Mammogram, right breast, cranio-caudal view. Patient age 44.
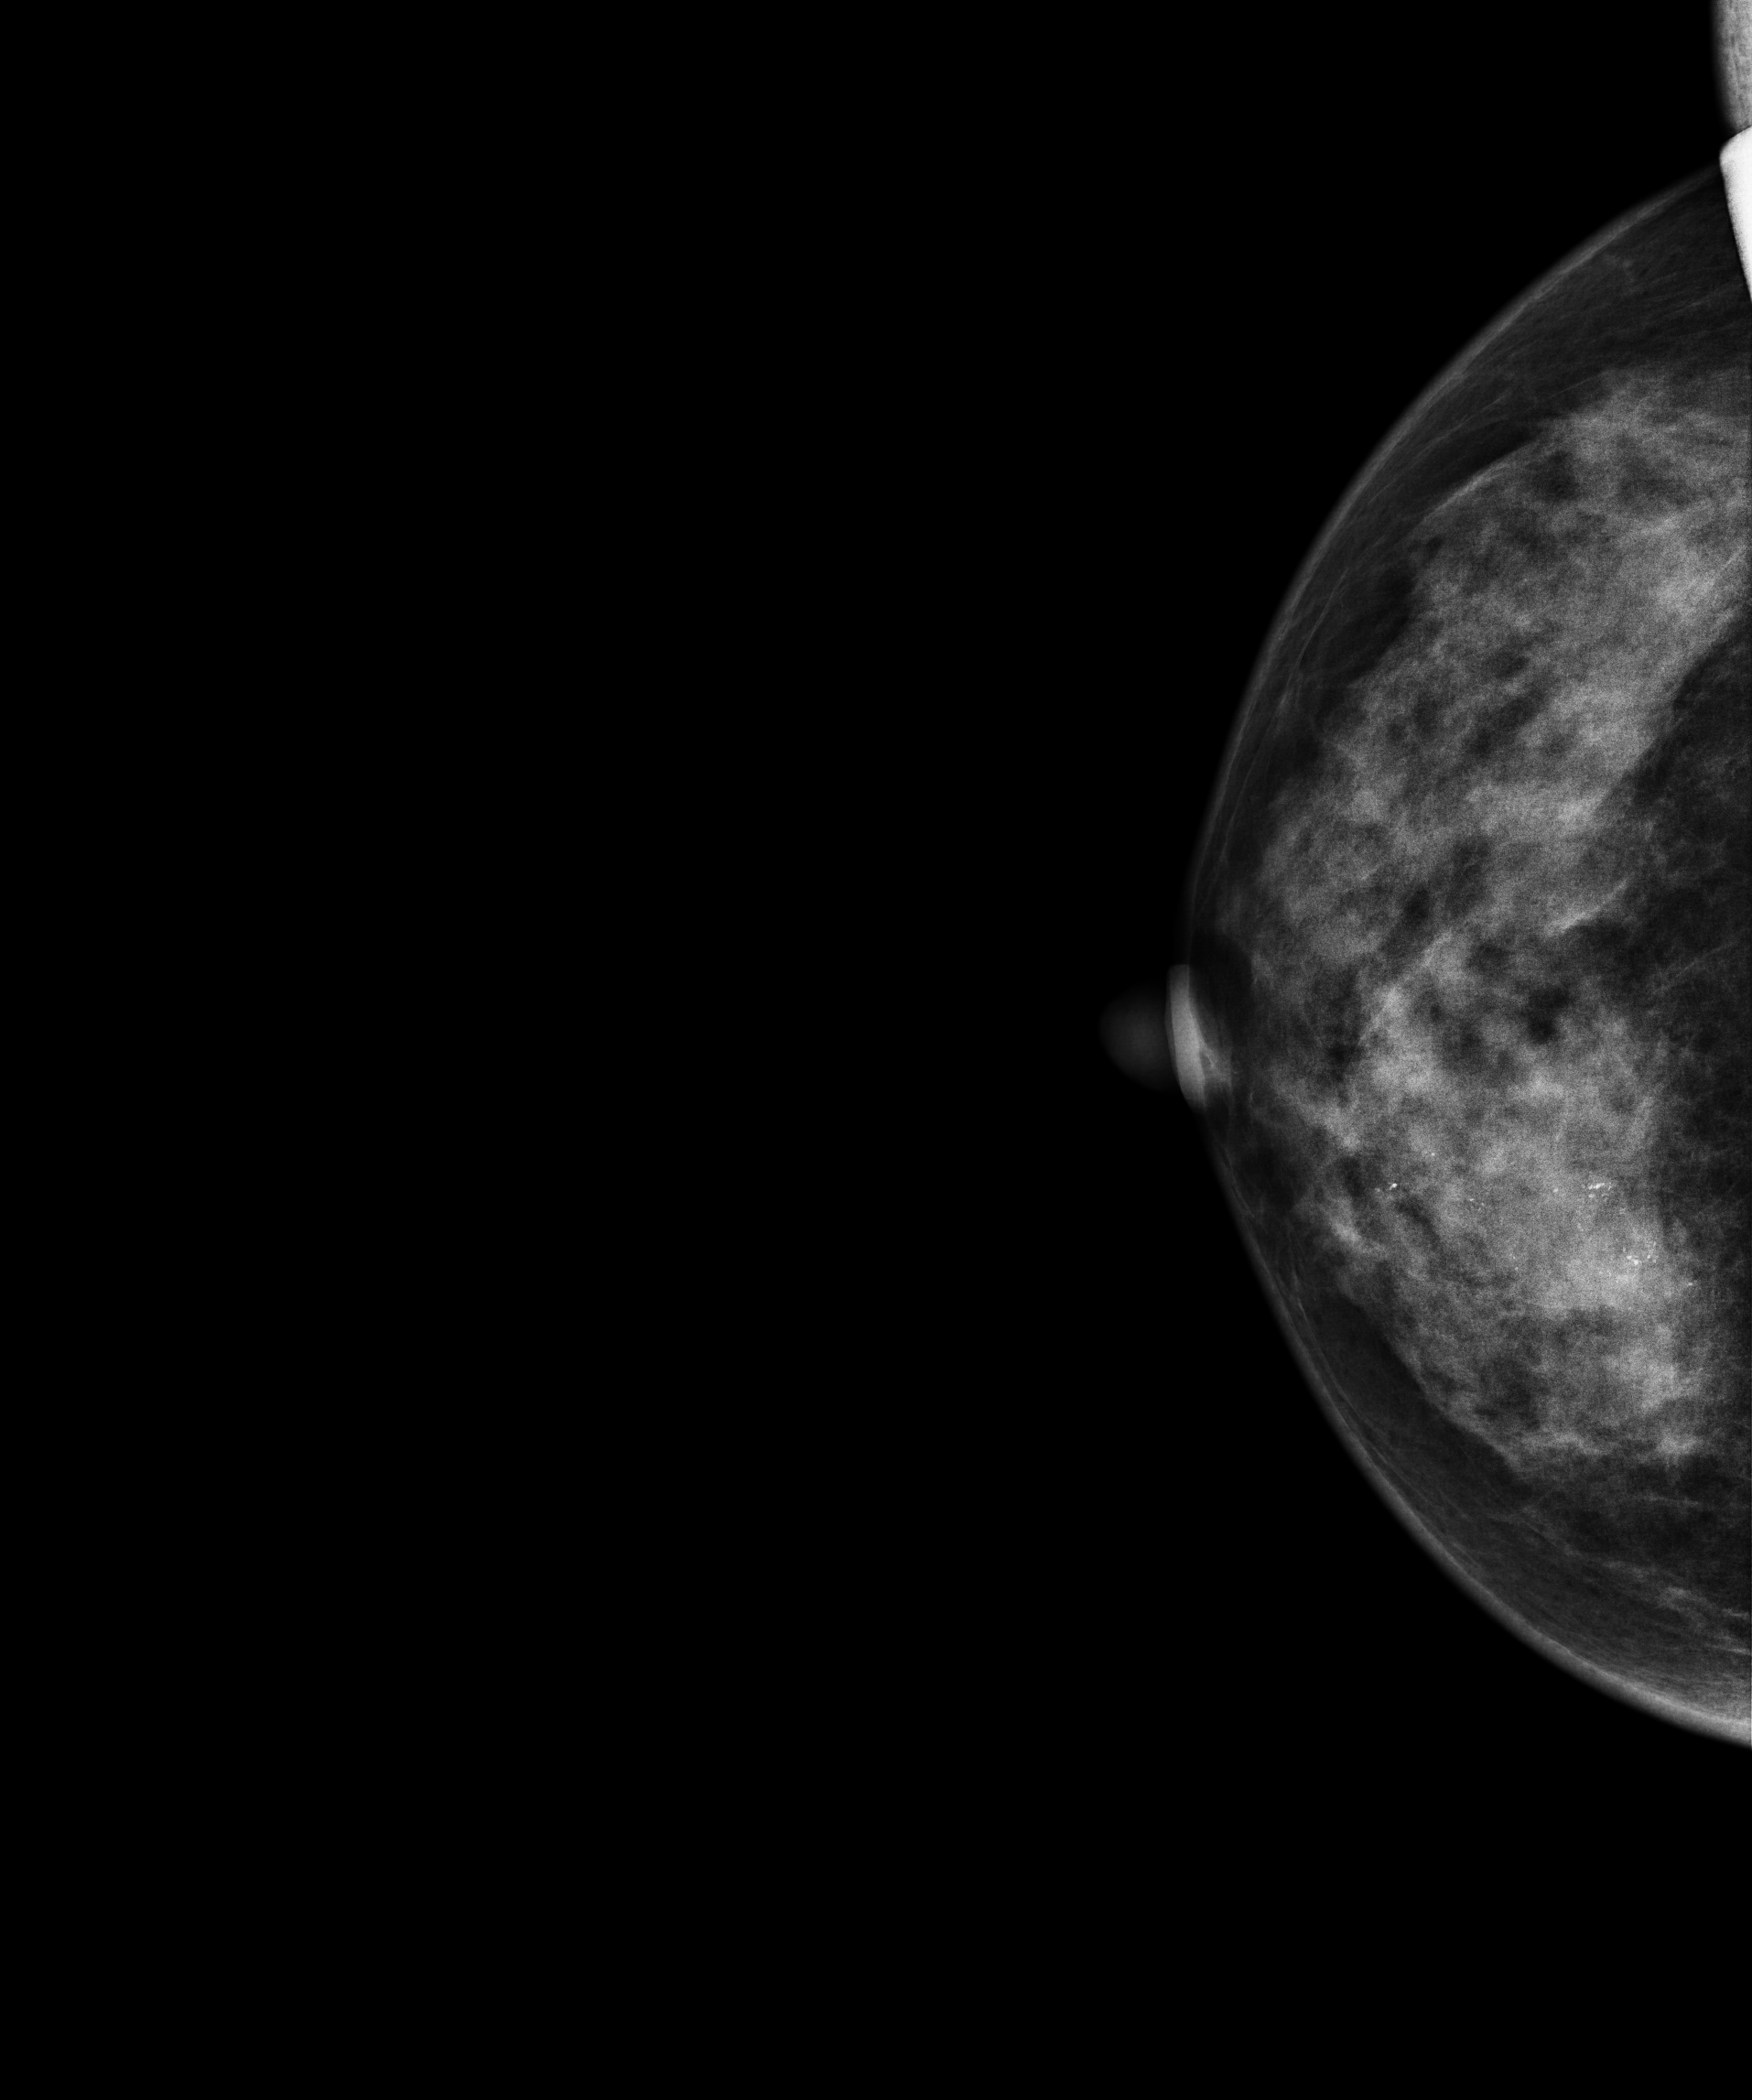
This breast has calcifications, biopsy-proven malignant.